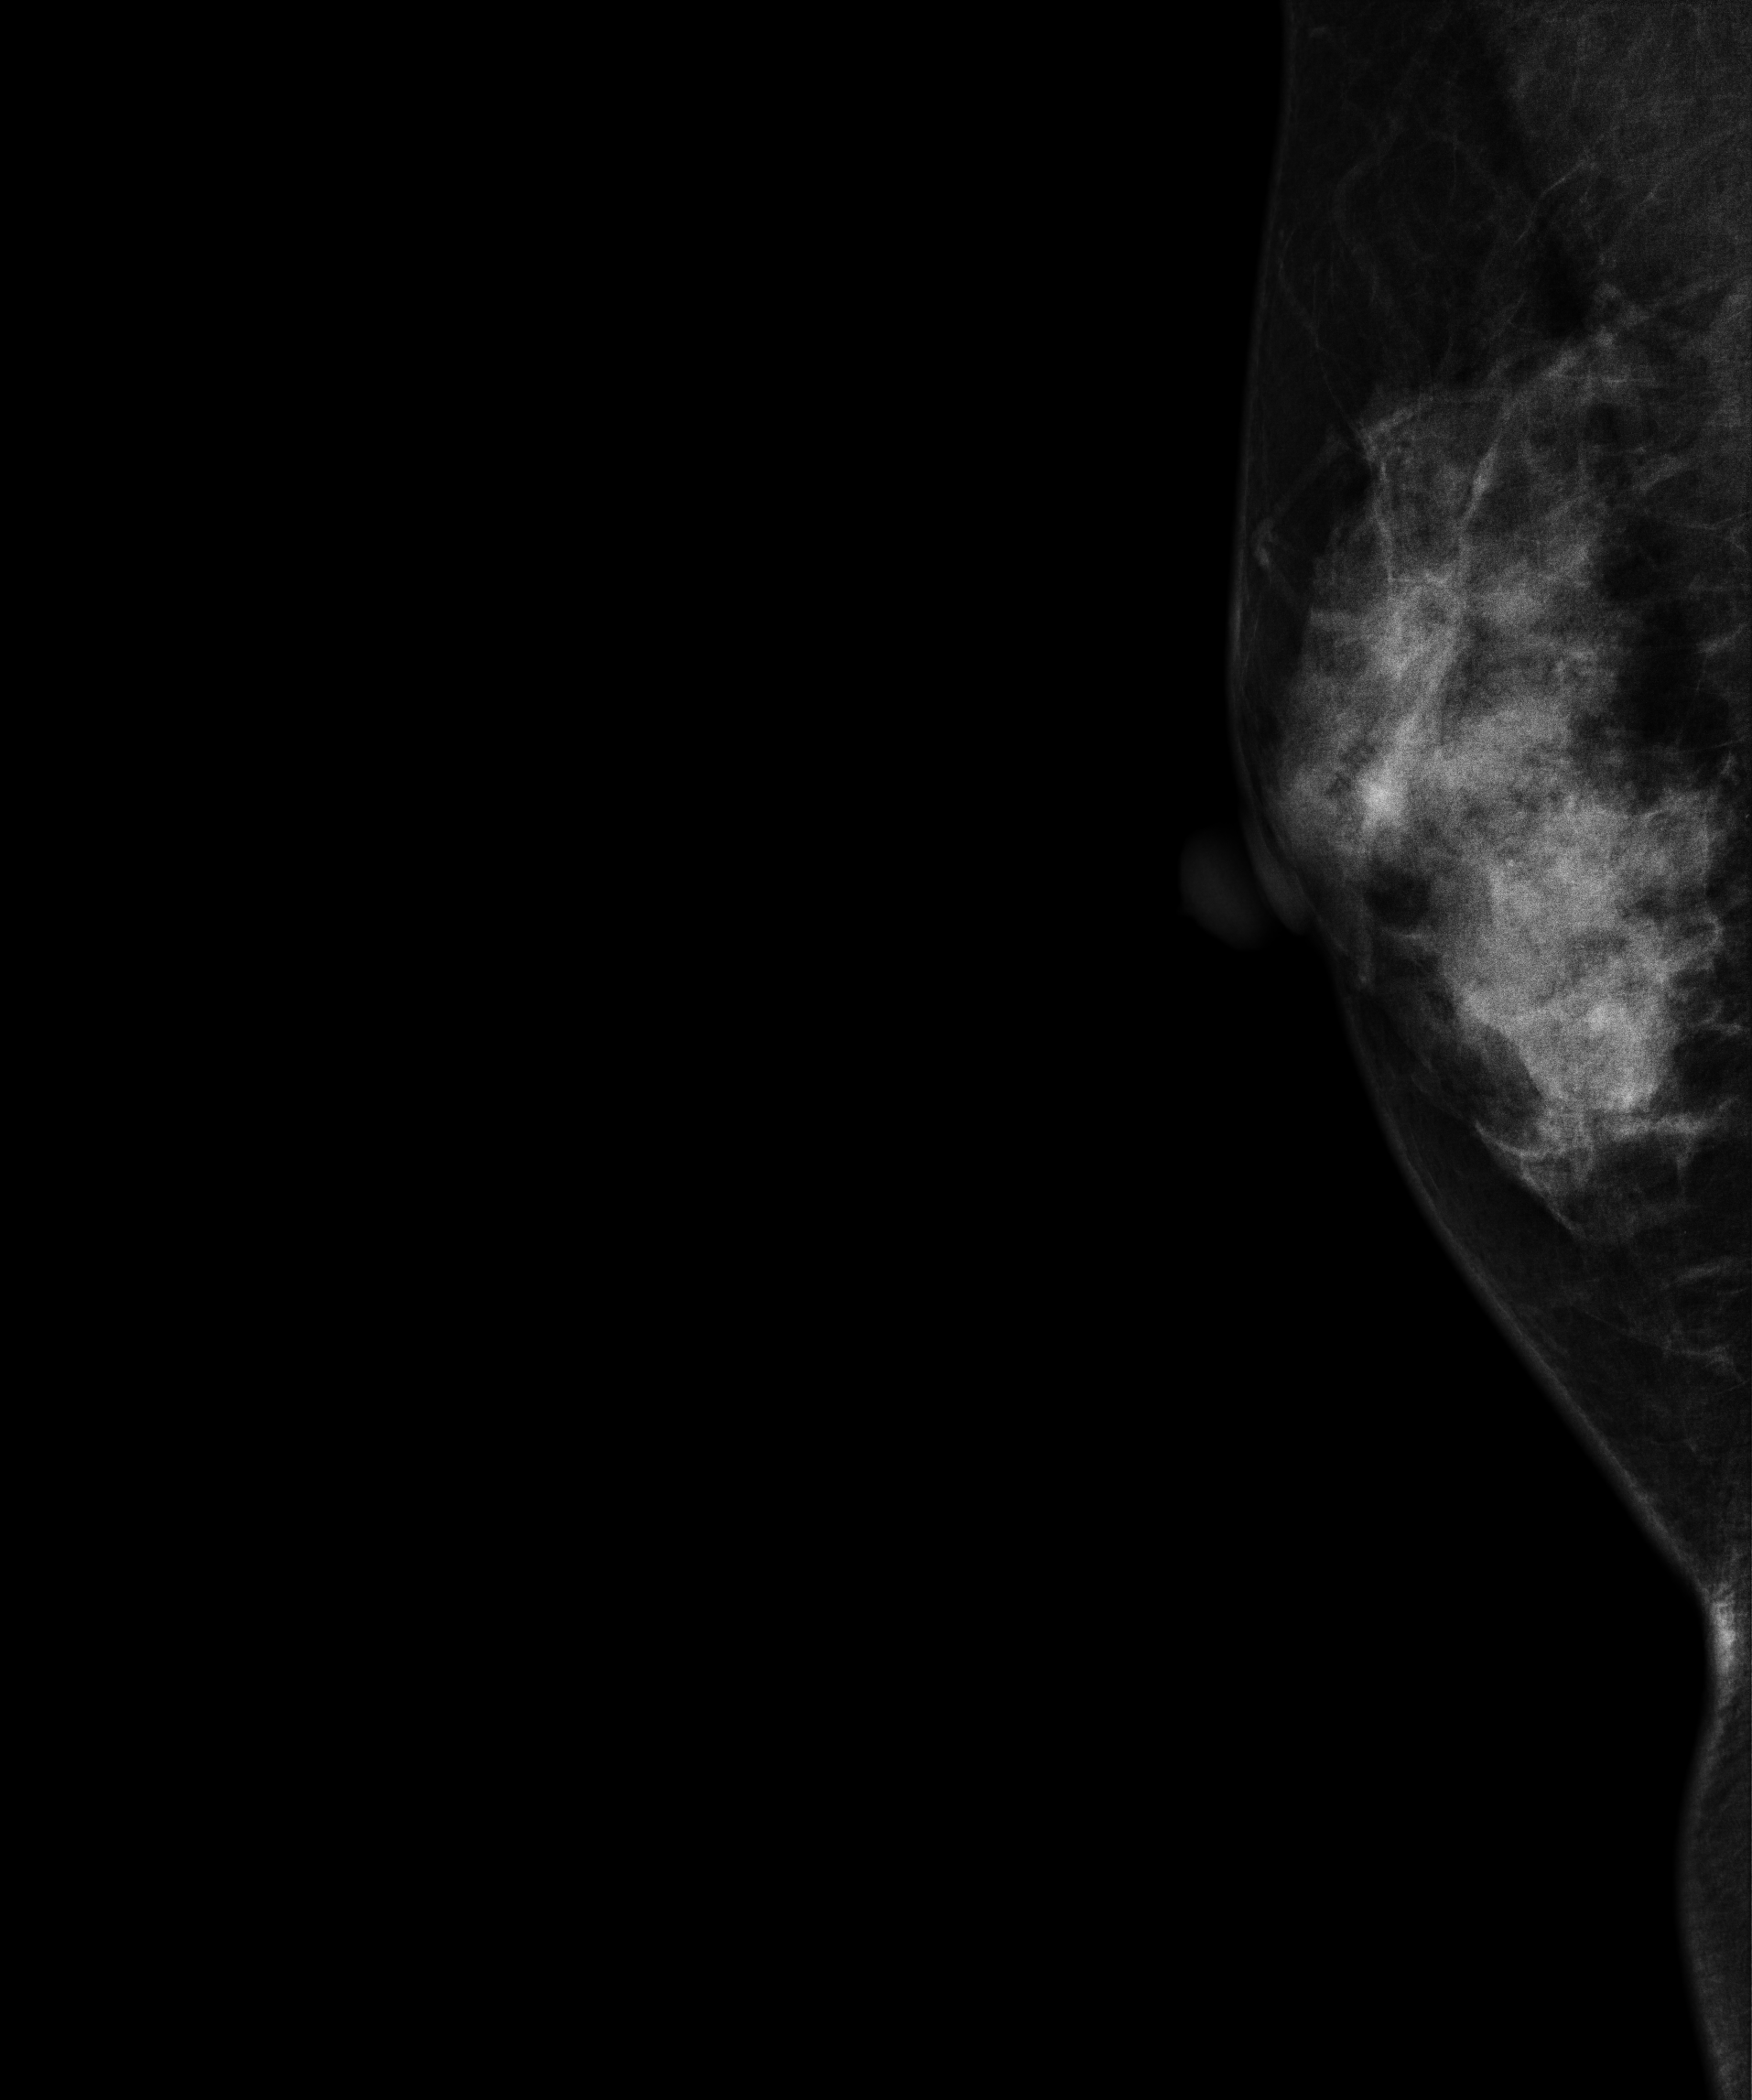
Right-breast mammogram, MLO. Patient age 43.
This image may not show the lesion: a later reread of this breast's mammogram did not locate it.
This breast has a mass, histologically confirmed benign.